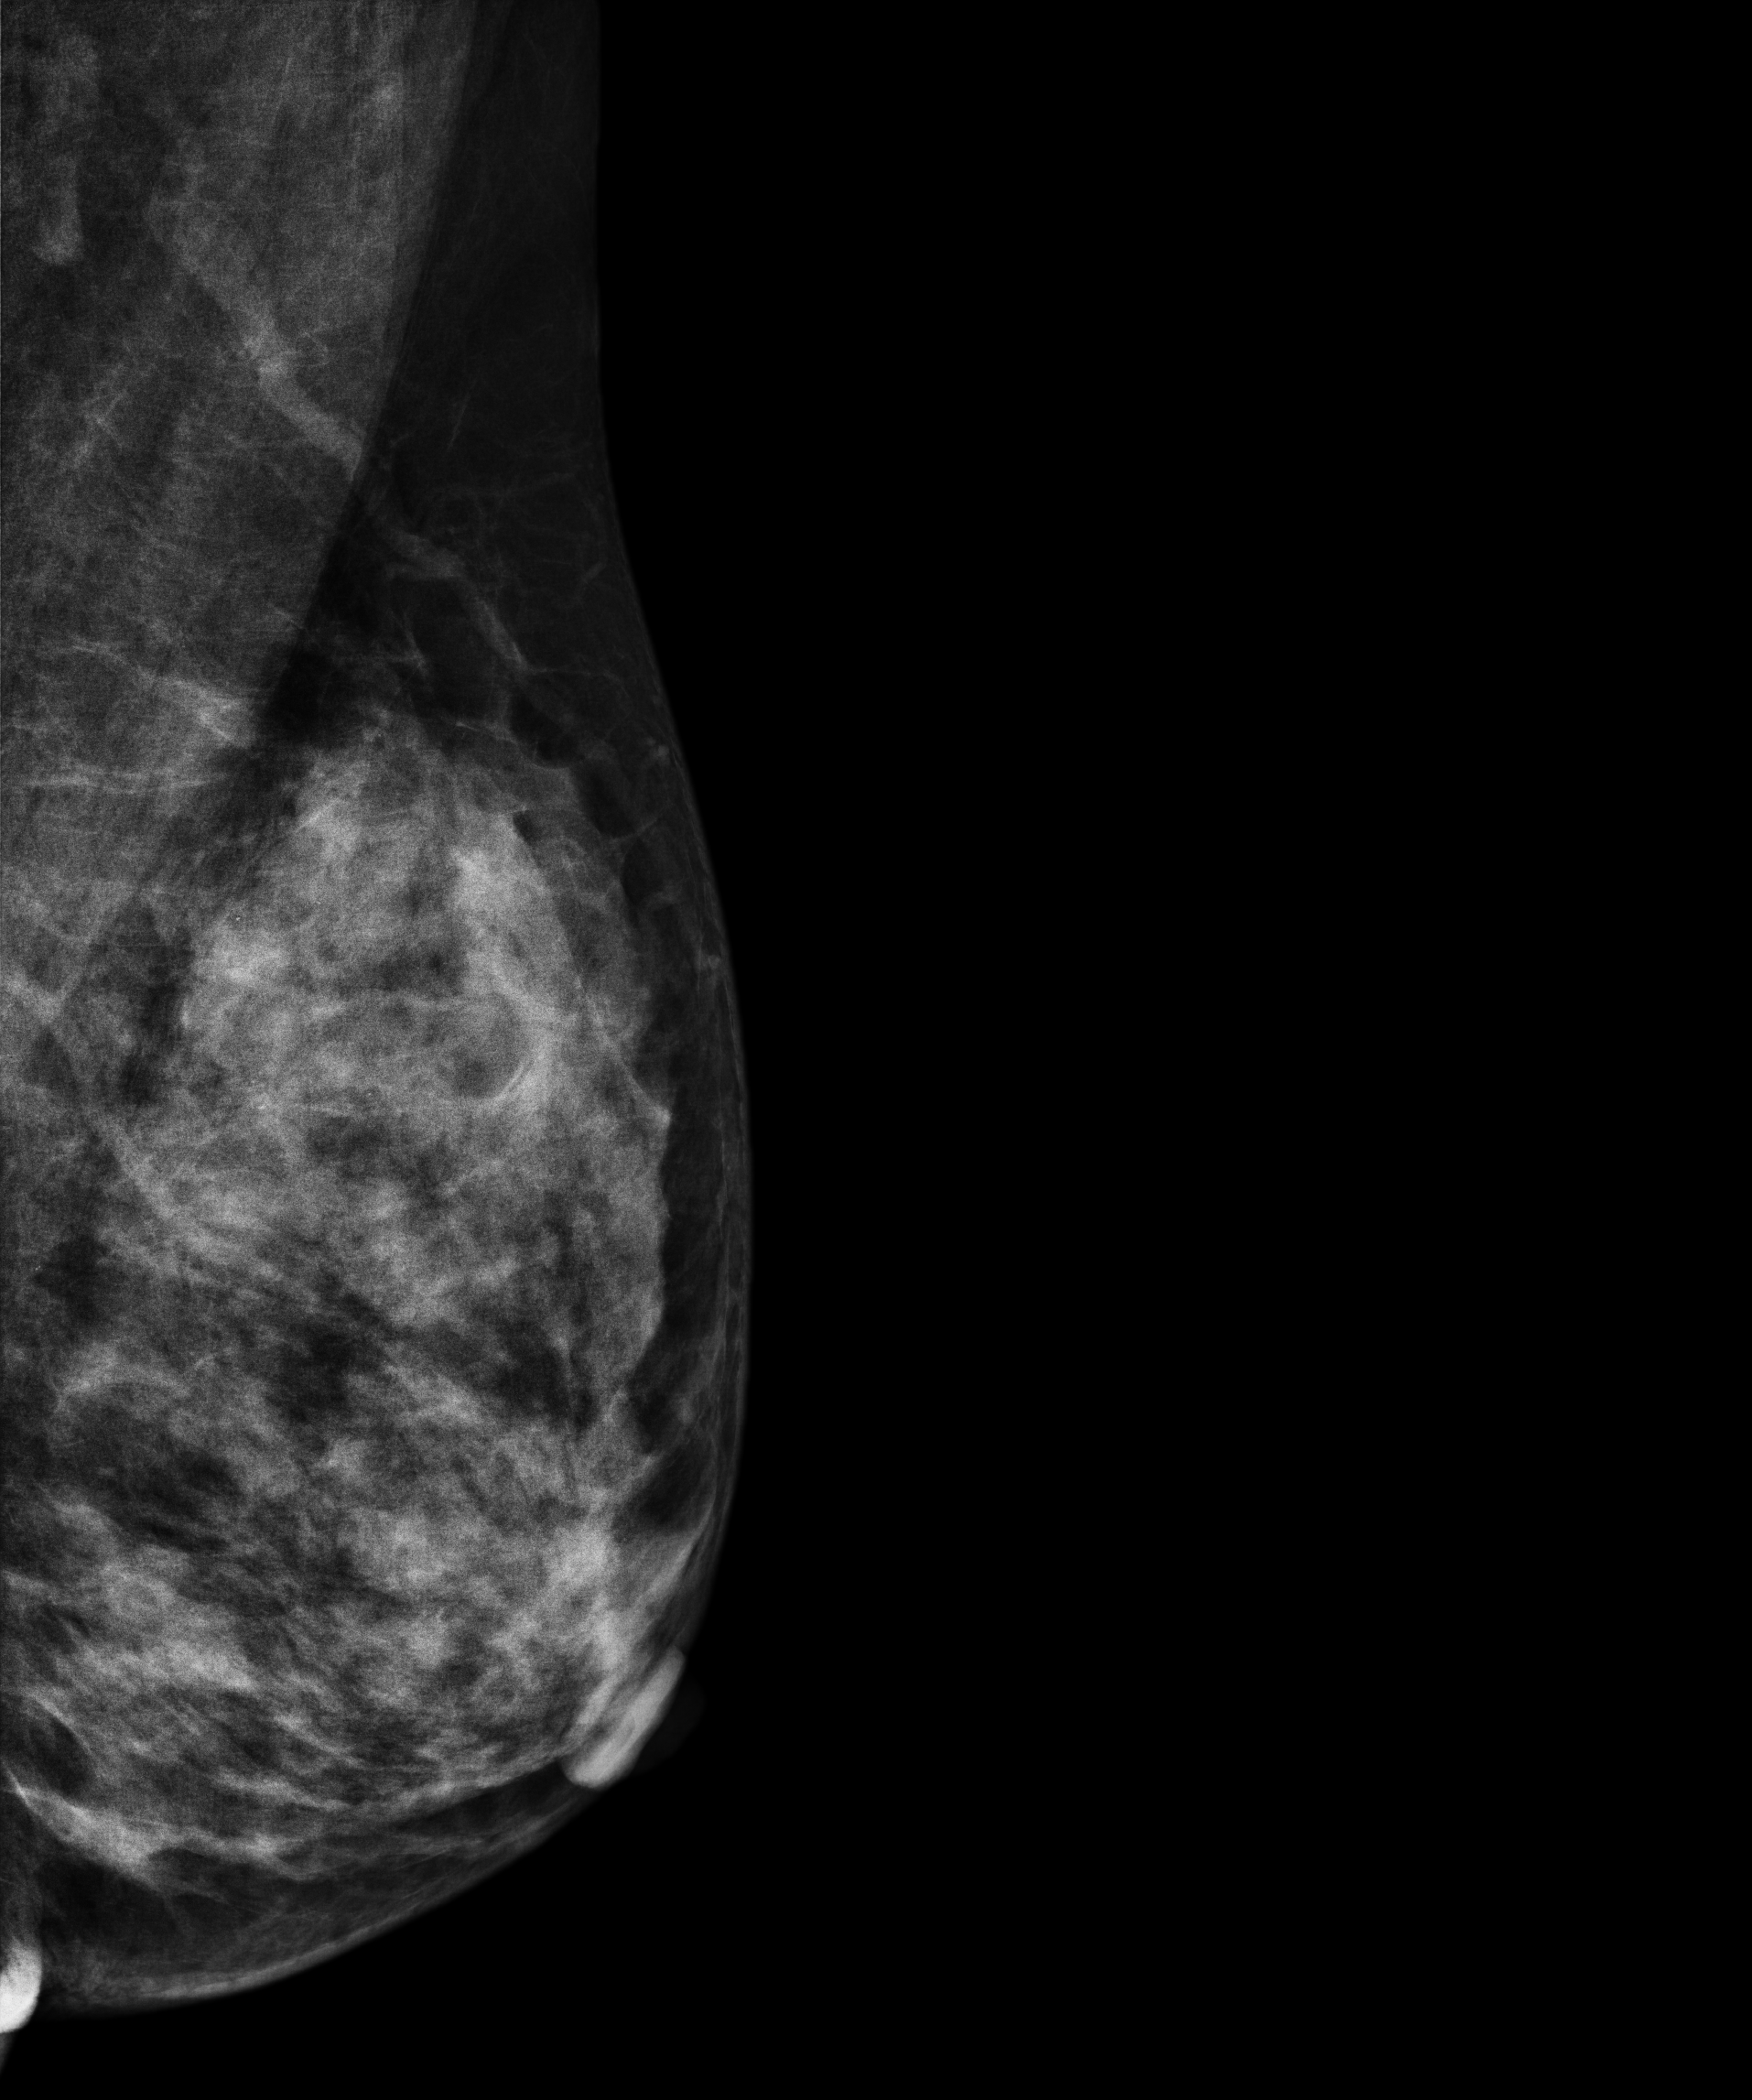
MLO mammogram of the left breast. Patient age 44.
Contralateral breast — no documented abnormality on this side.